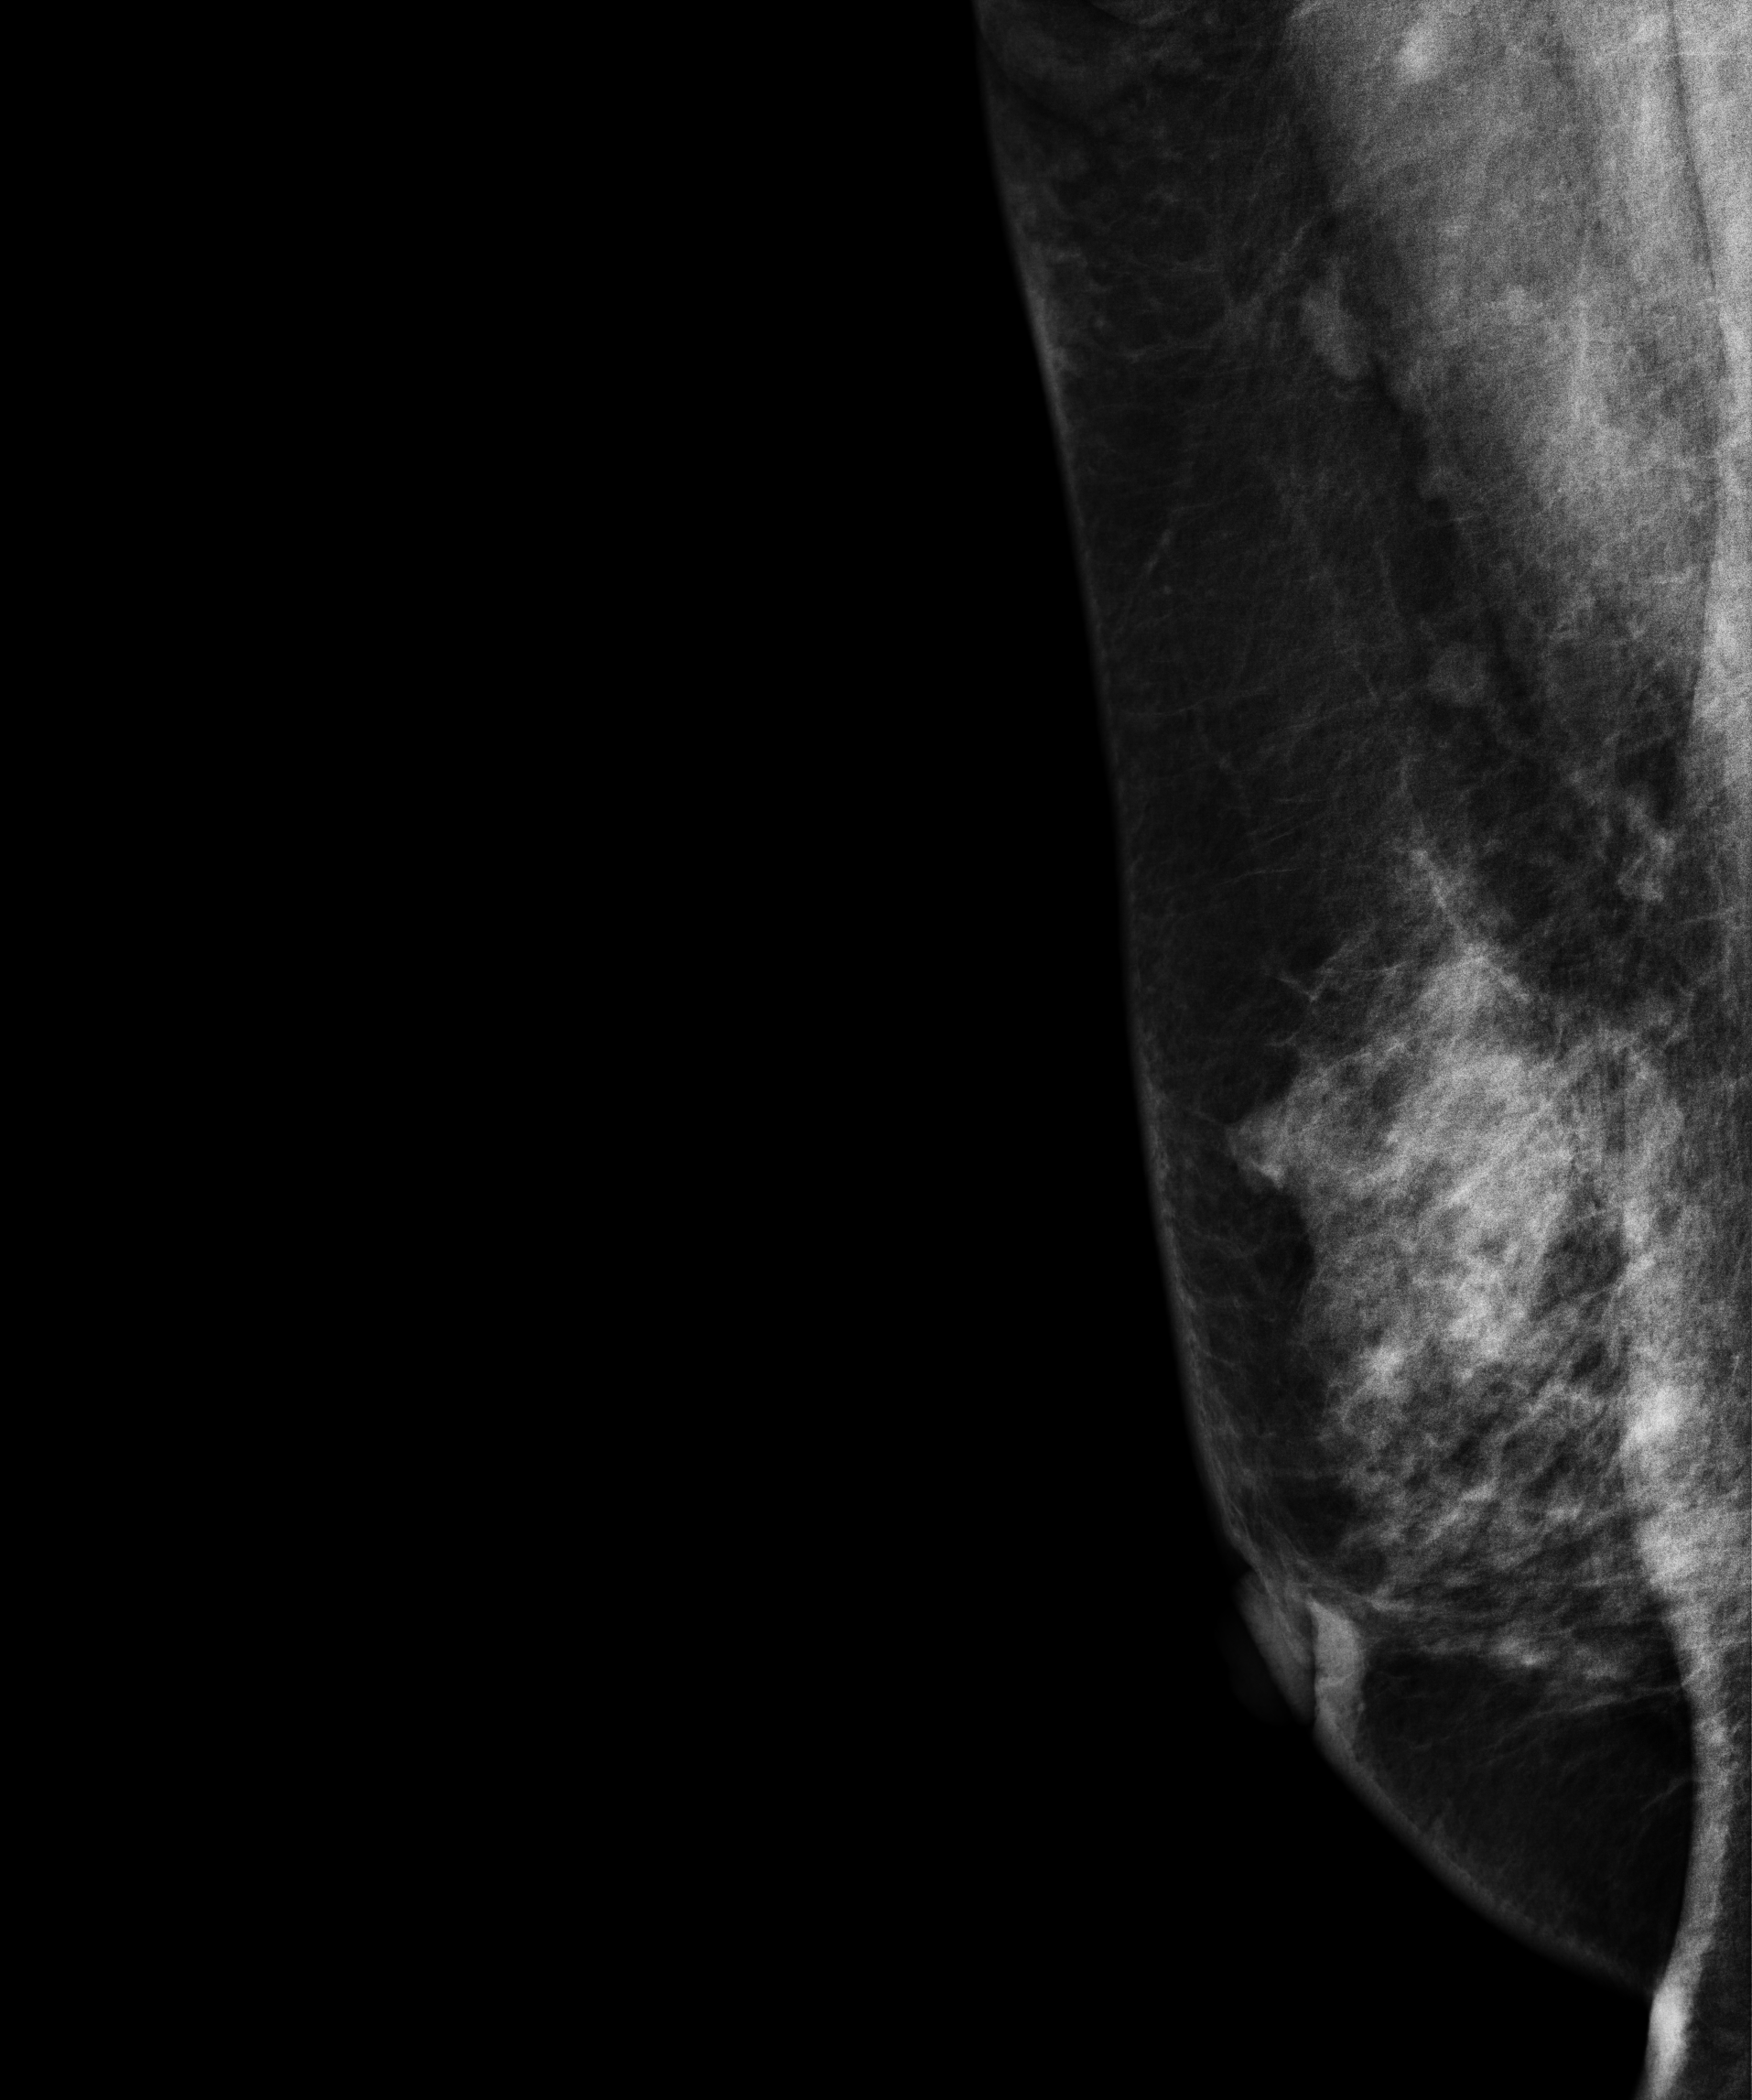
Digital mammography. Right breast, medio-lateral oblique projection. Patient age 49.
This breast has a mass, biopsy-confirmed malignant.